Left-breast mammogram, CC. 49 y/o patient.
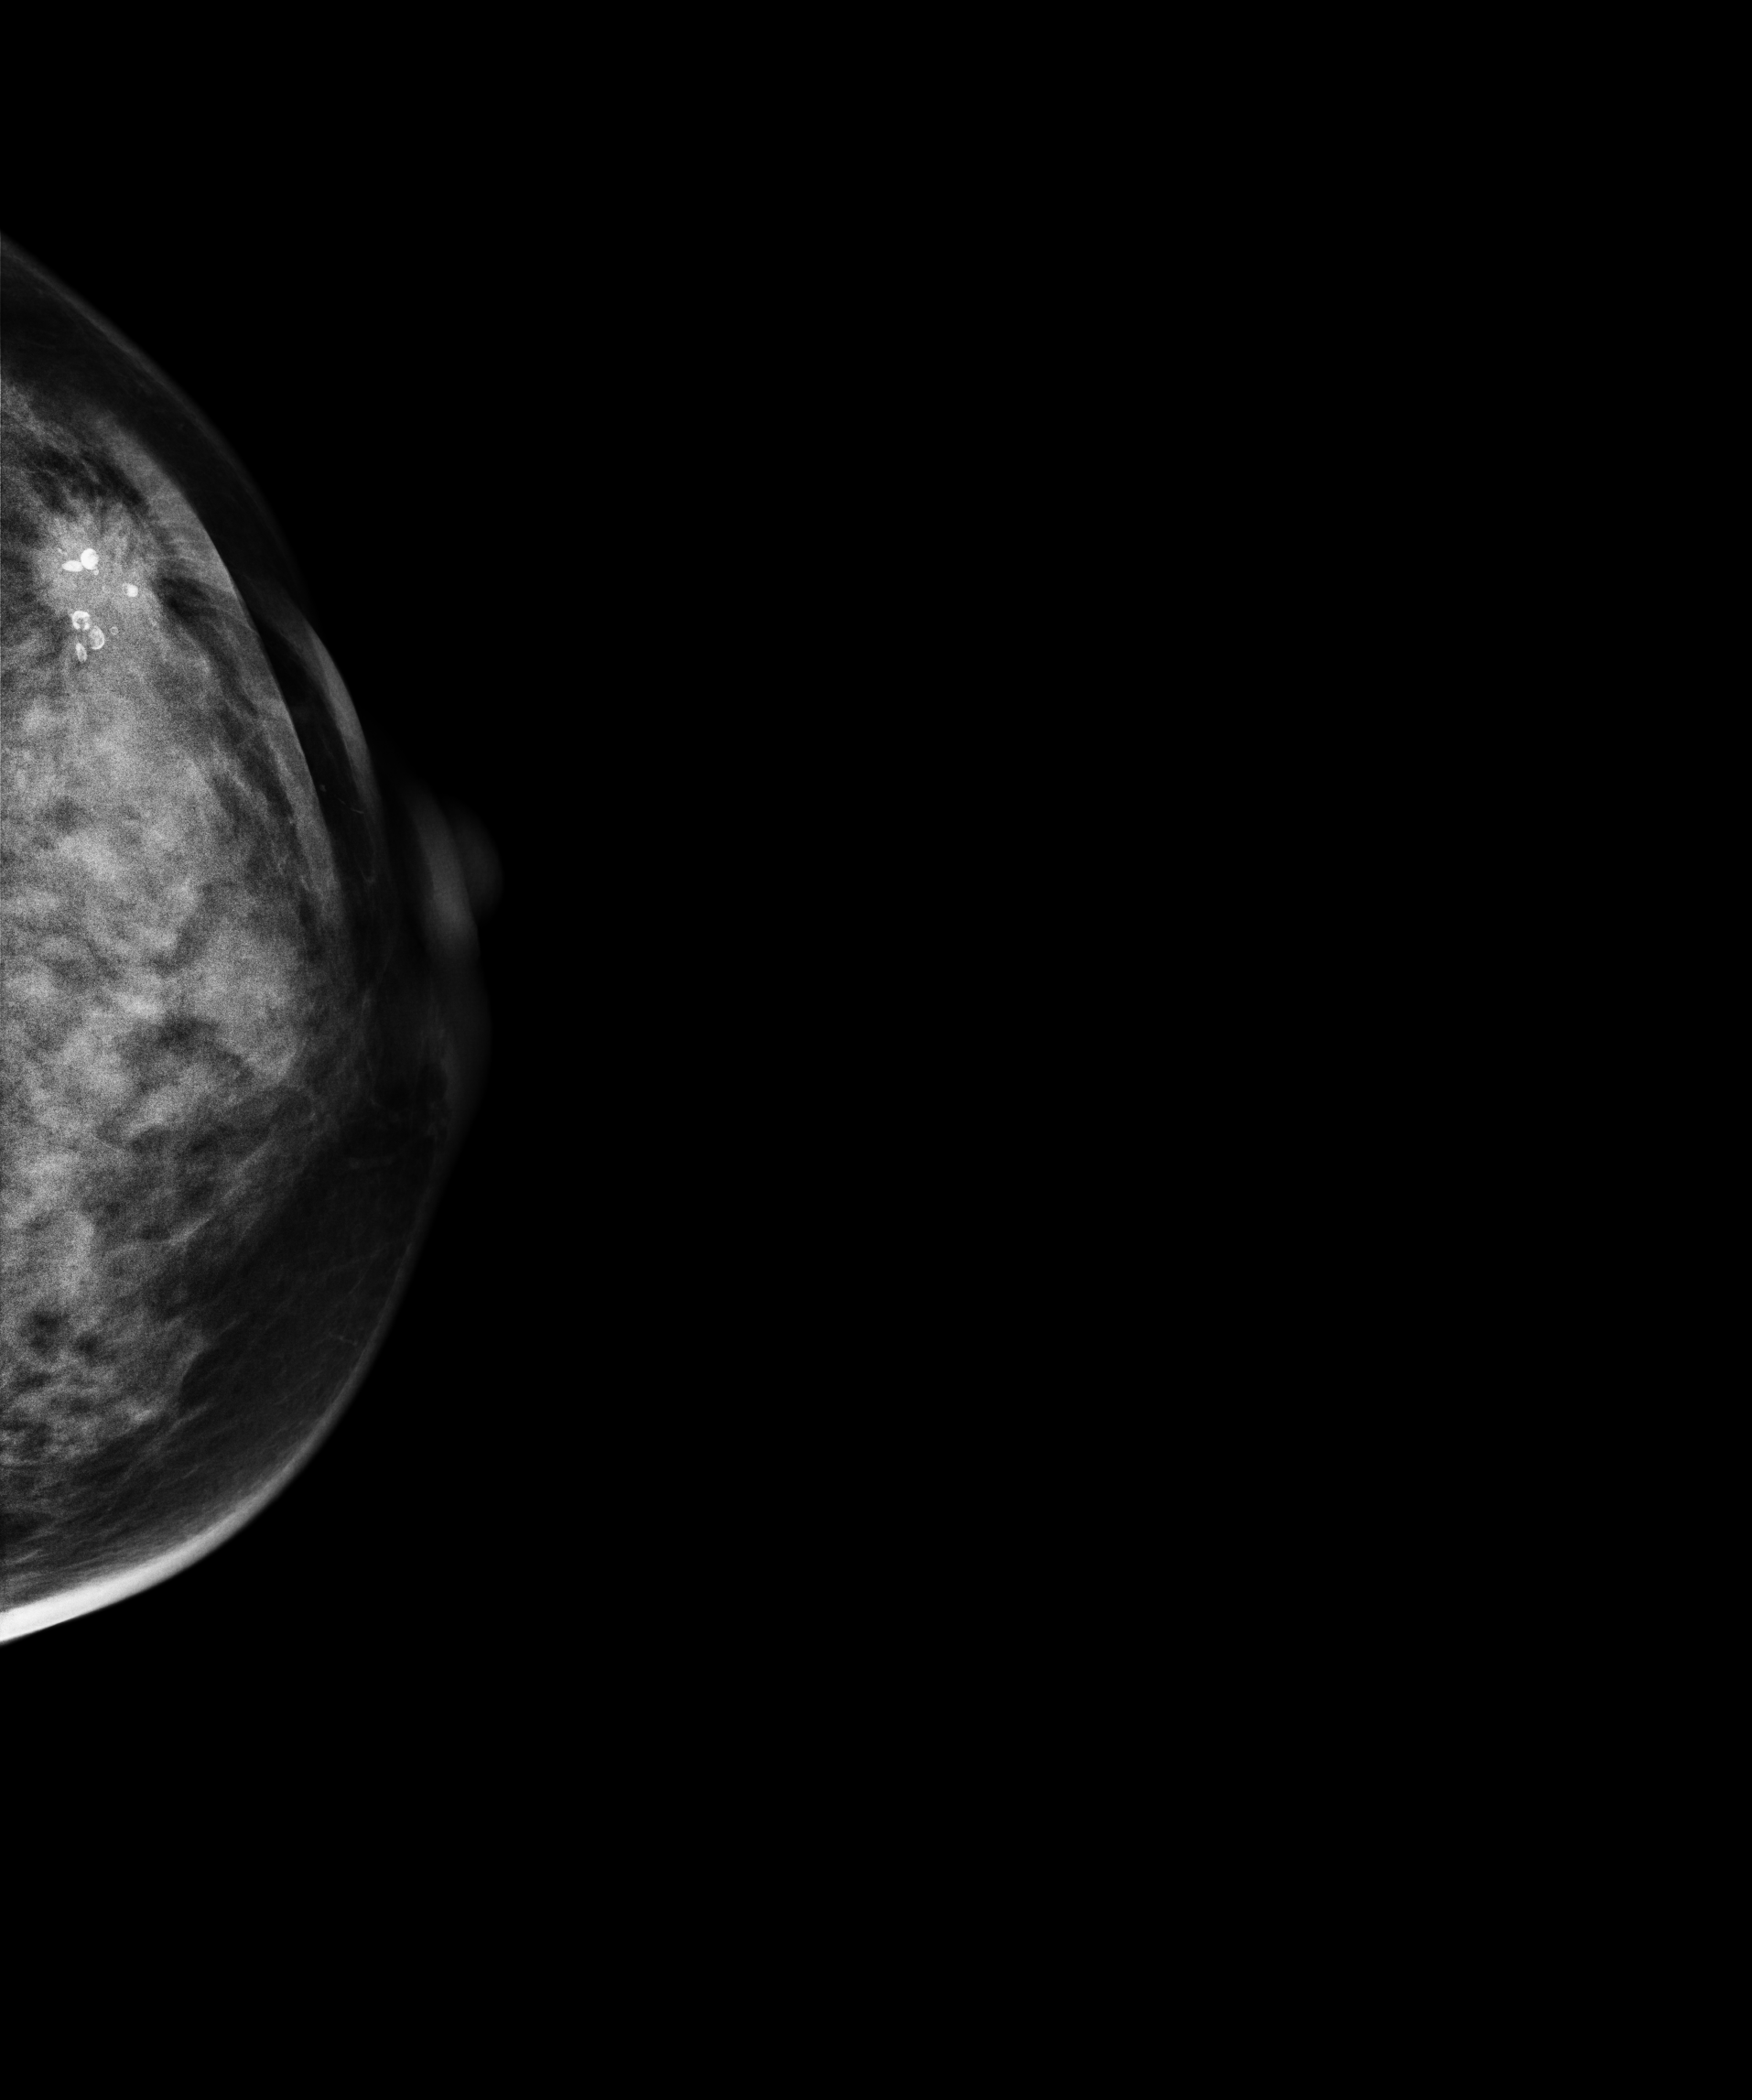
This breast has a mass and calcifications, biopsy-confirmed malignant.